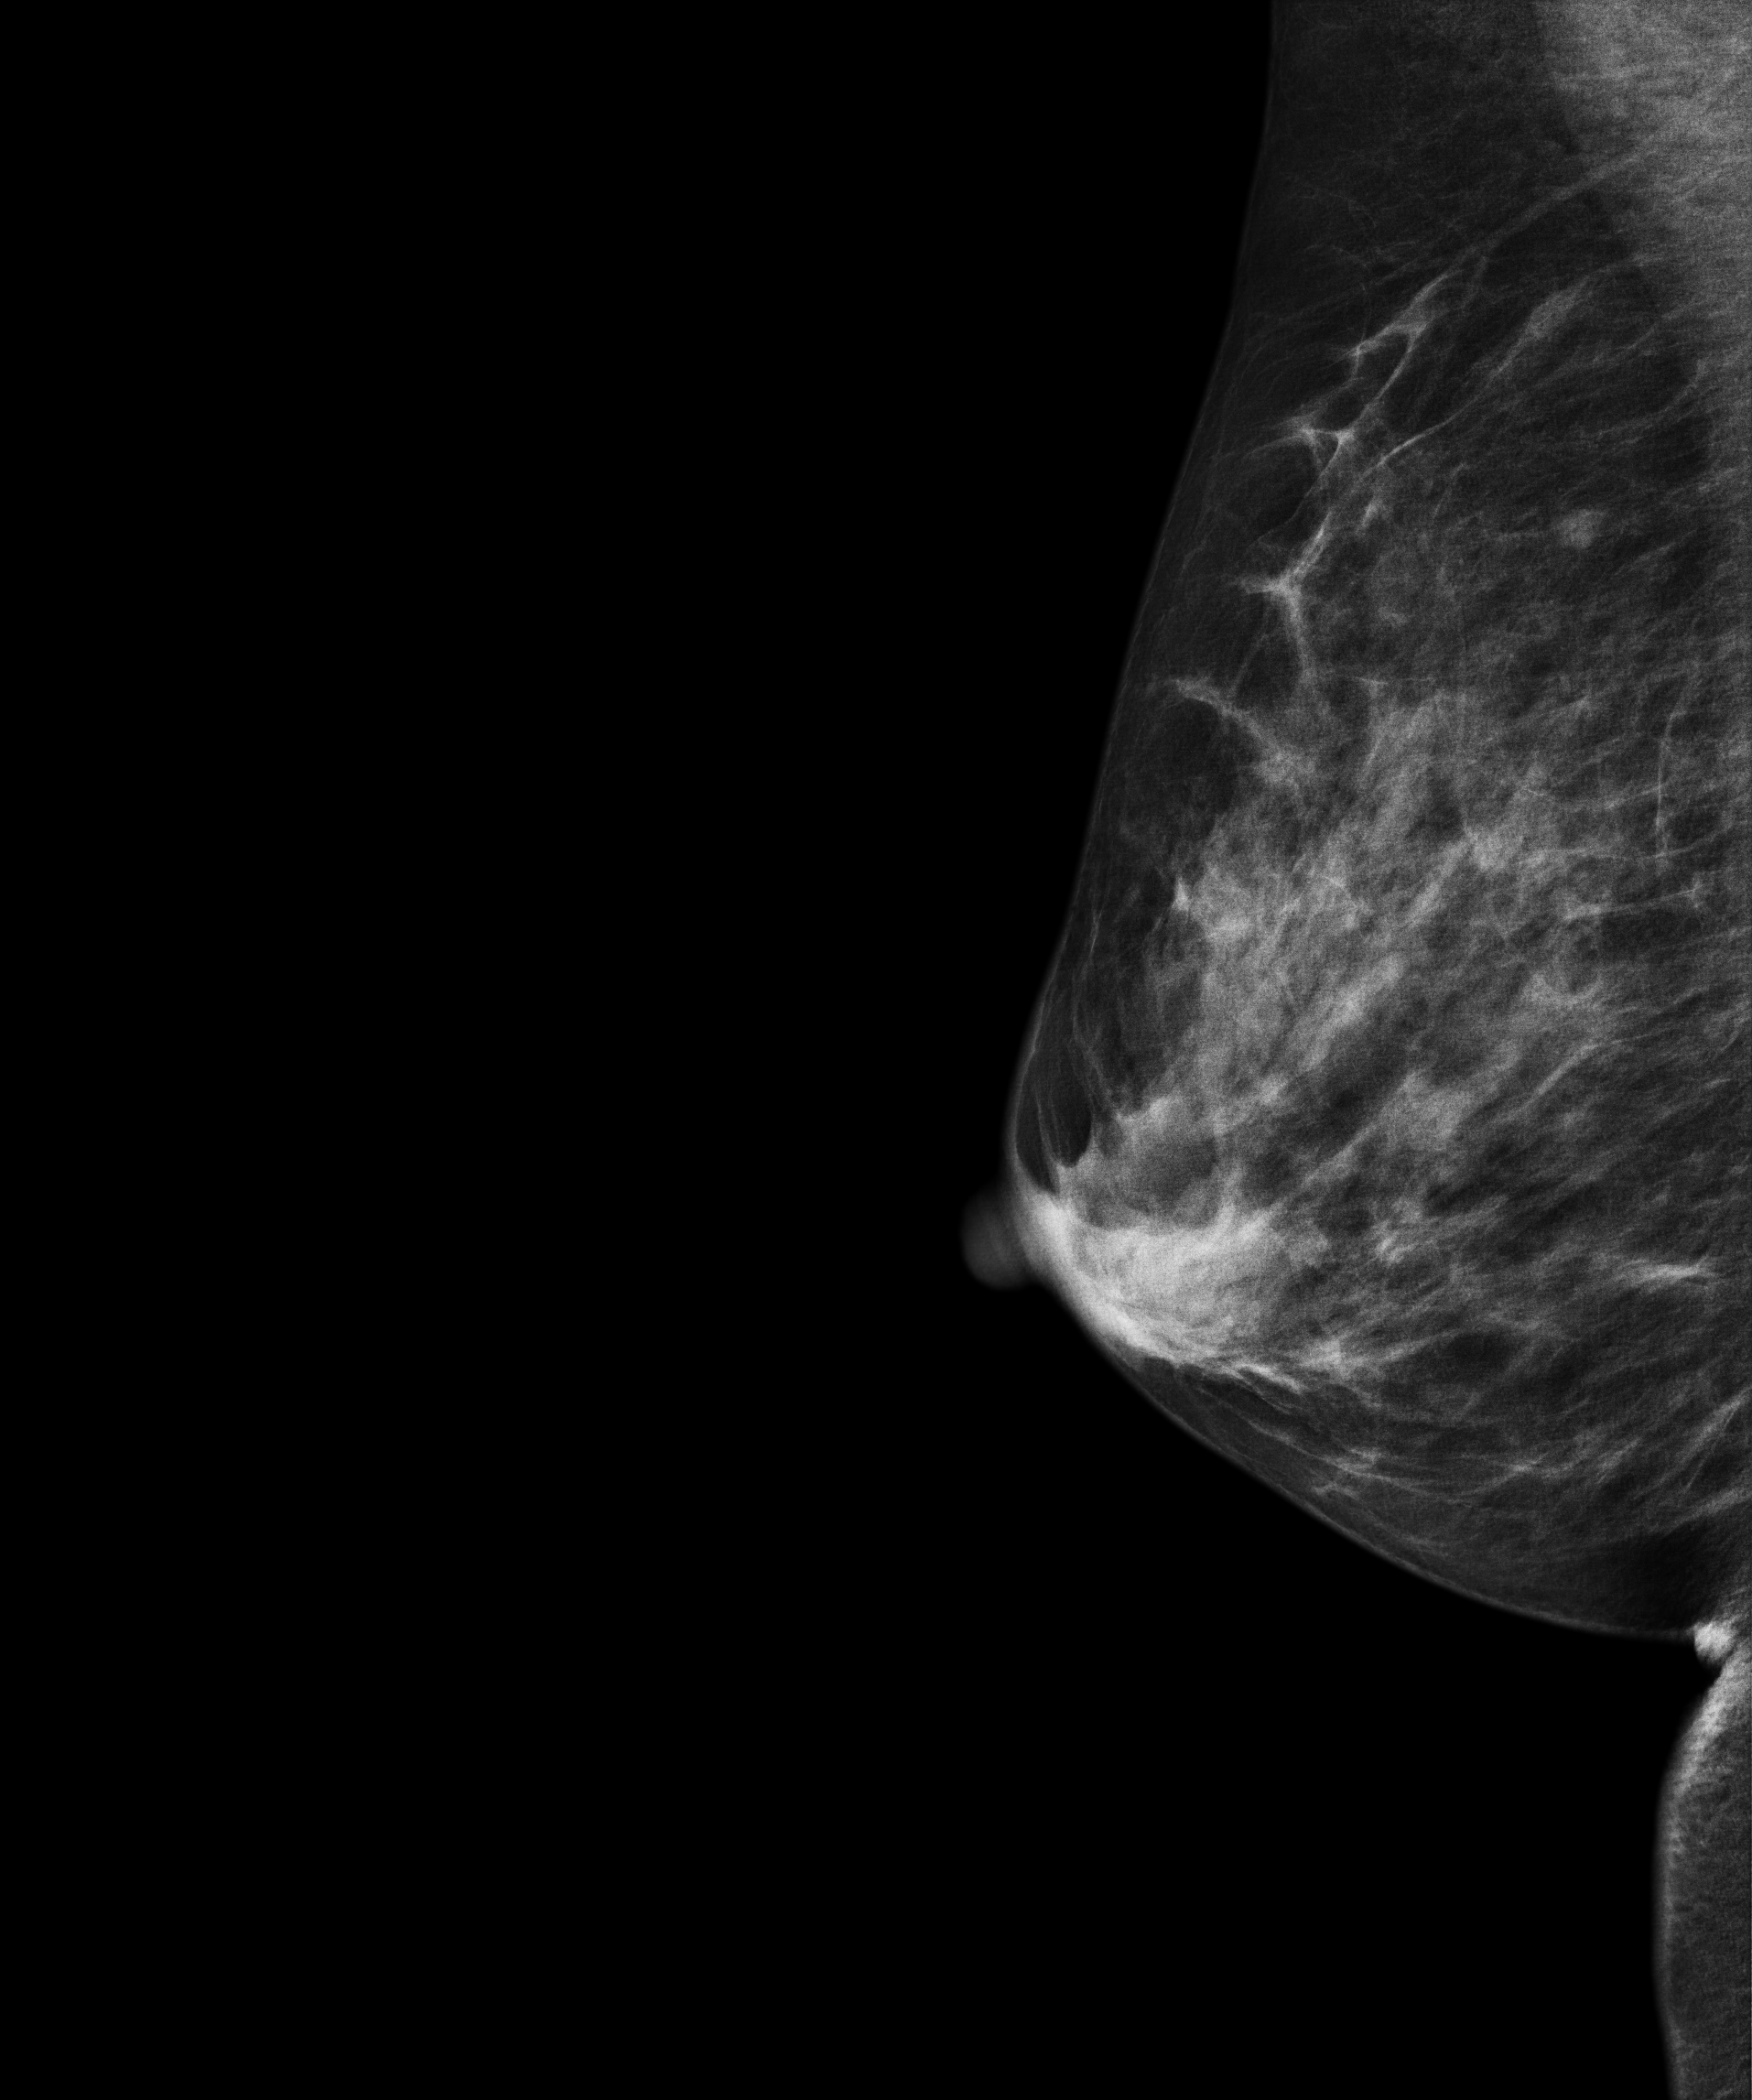
Right-breast mammogram, MLO. Patient age 59.
Contralateral breast — no documented abnormality on this side.